Mammogram, left breast, MLO view. 62-year-old patient.
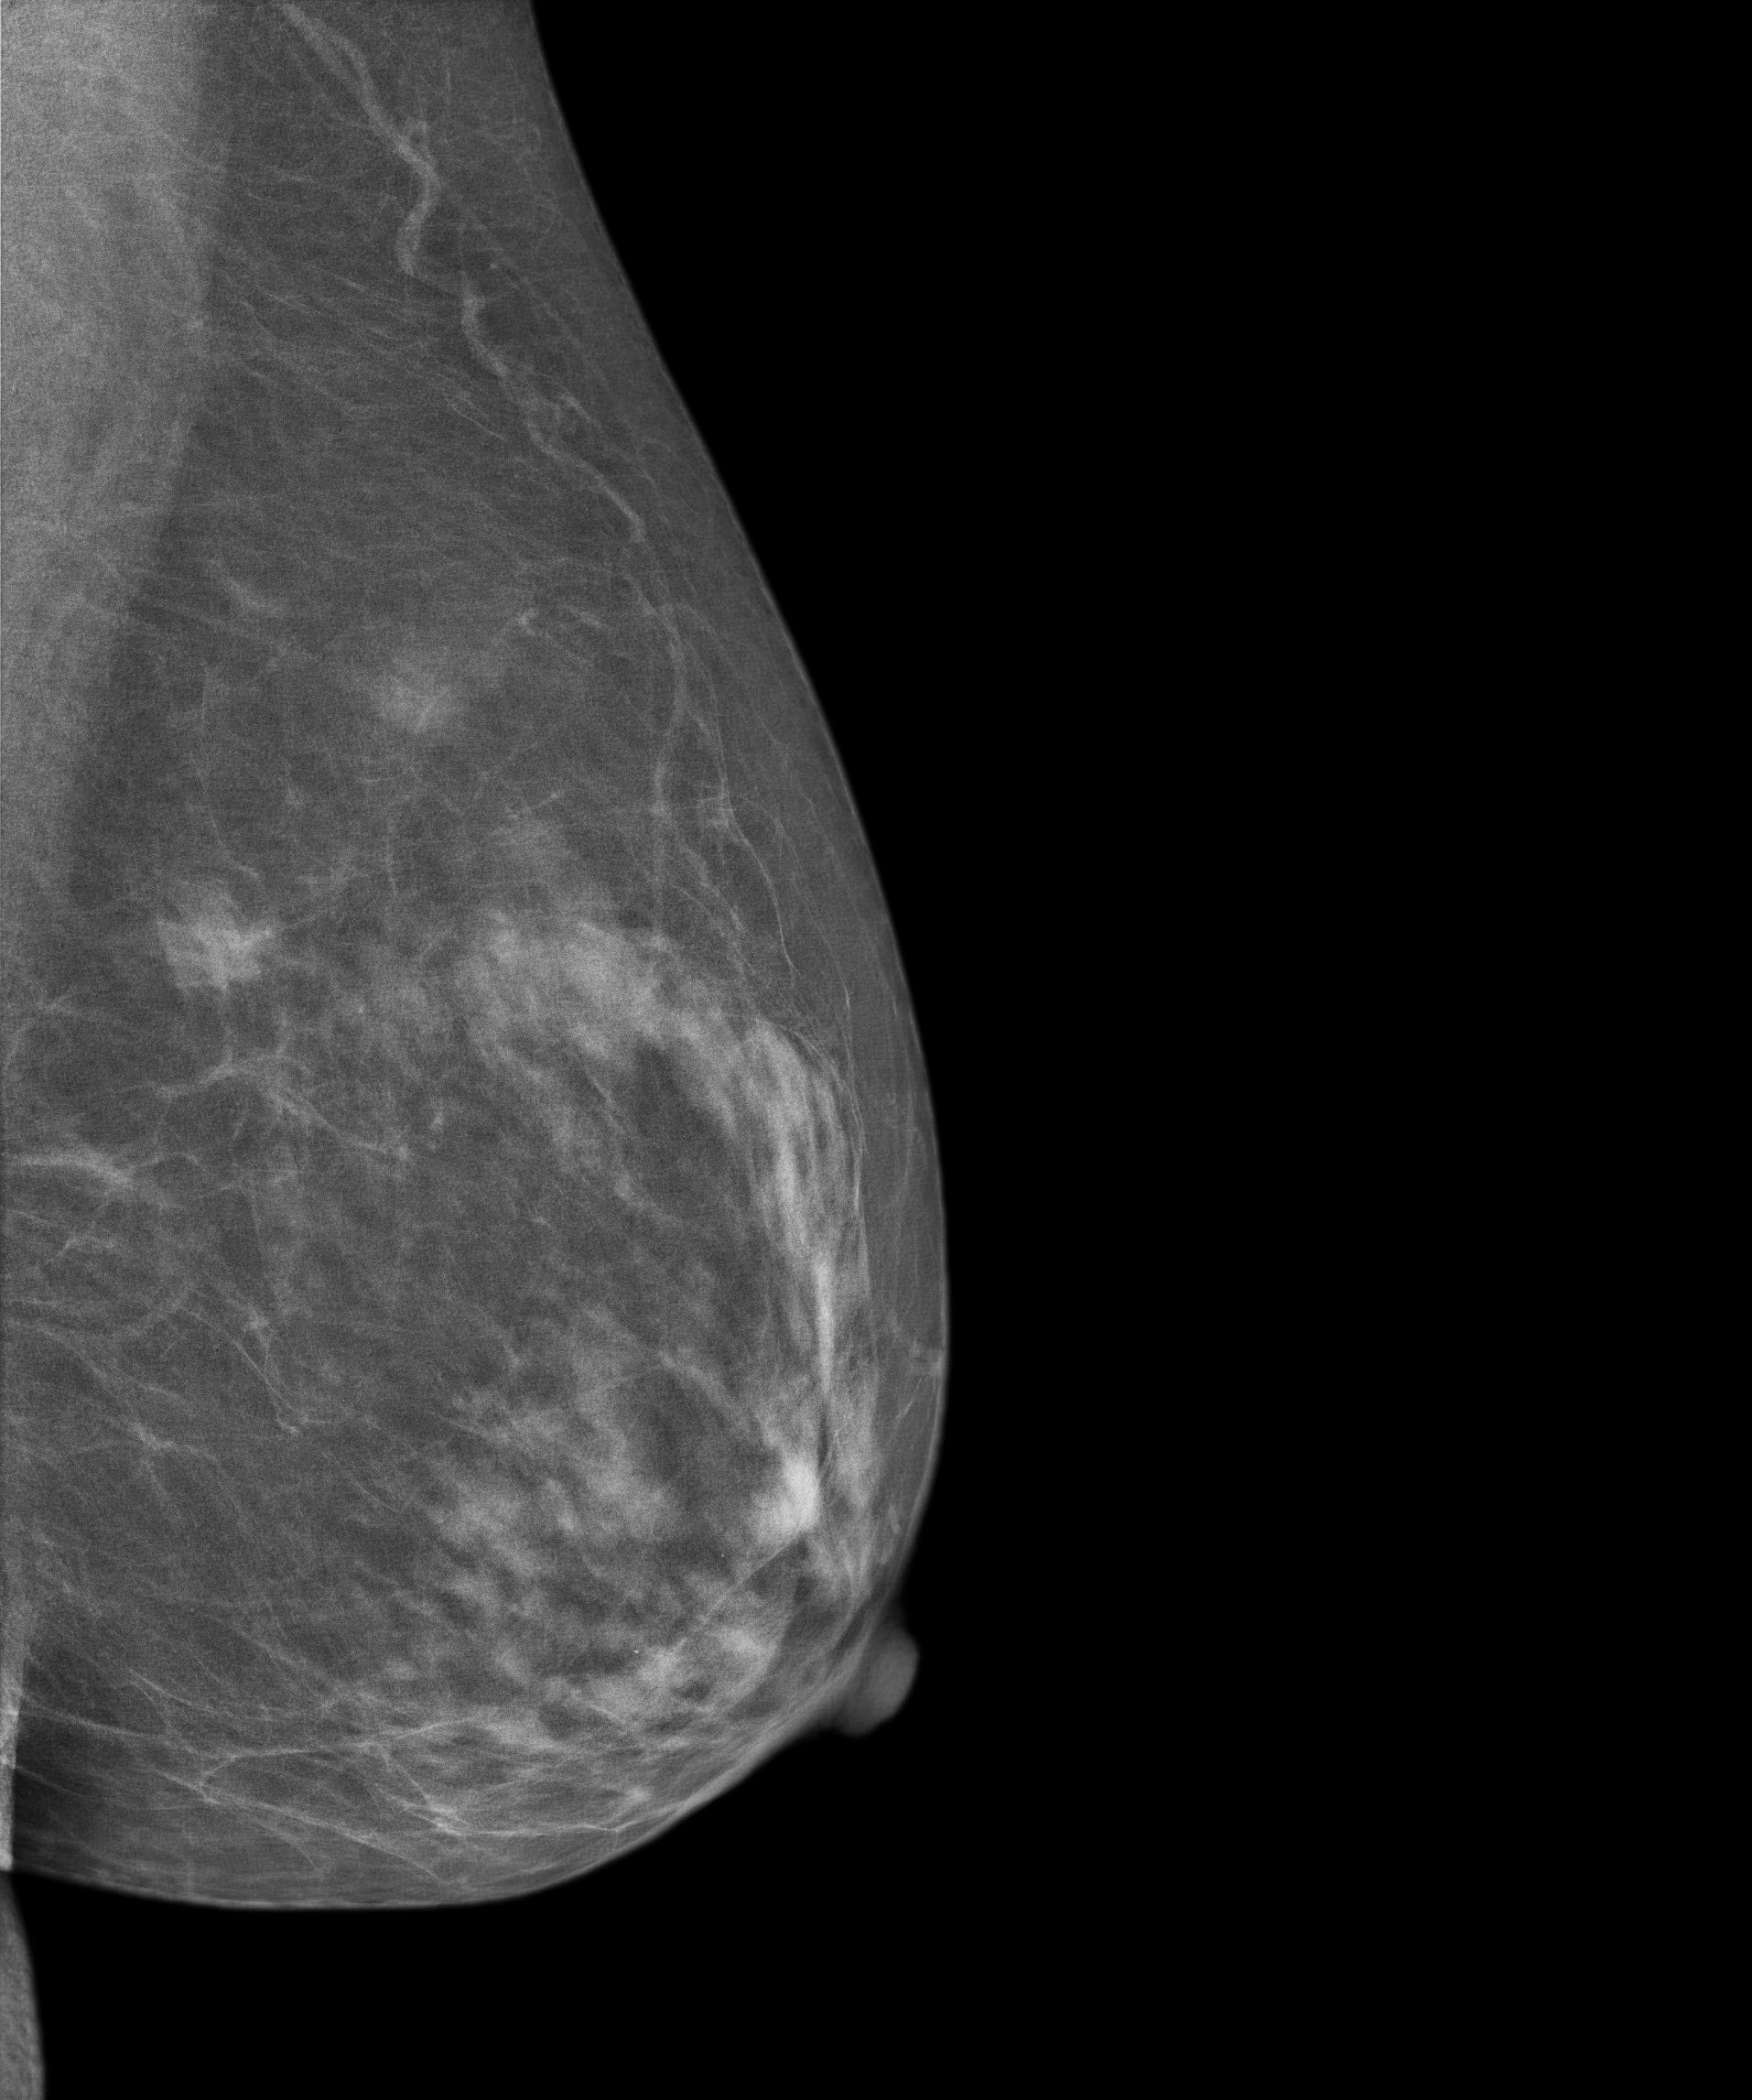
Contralateral breast — no documented abnormality on this side.